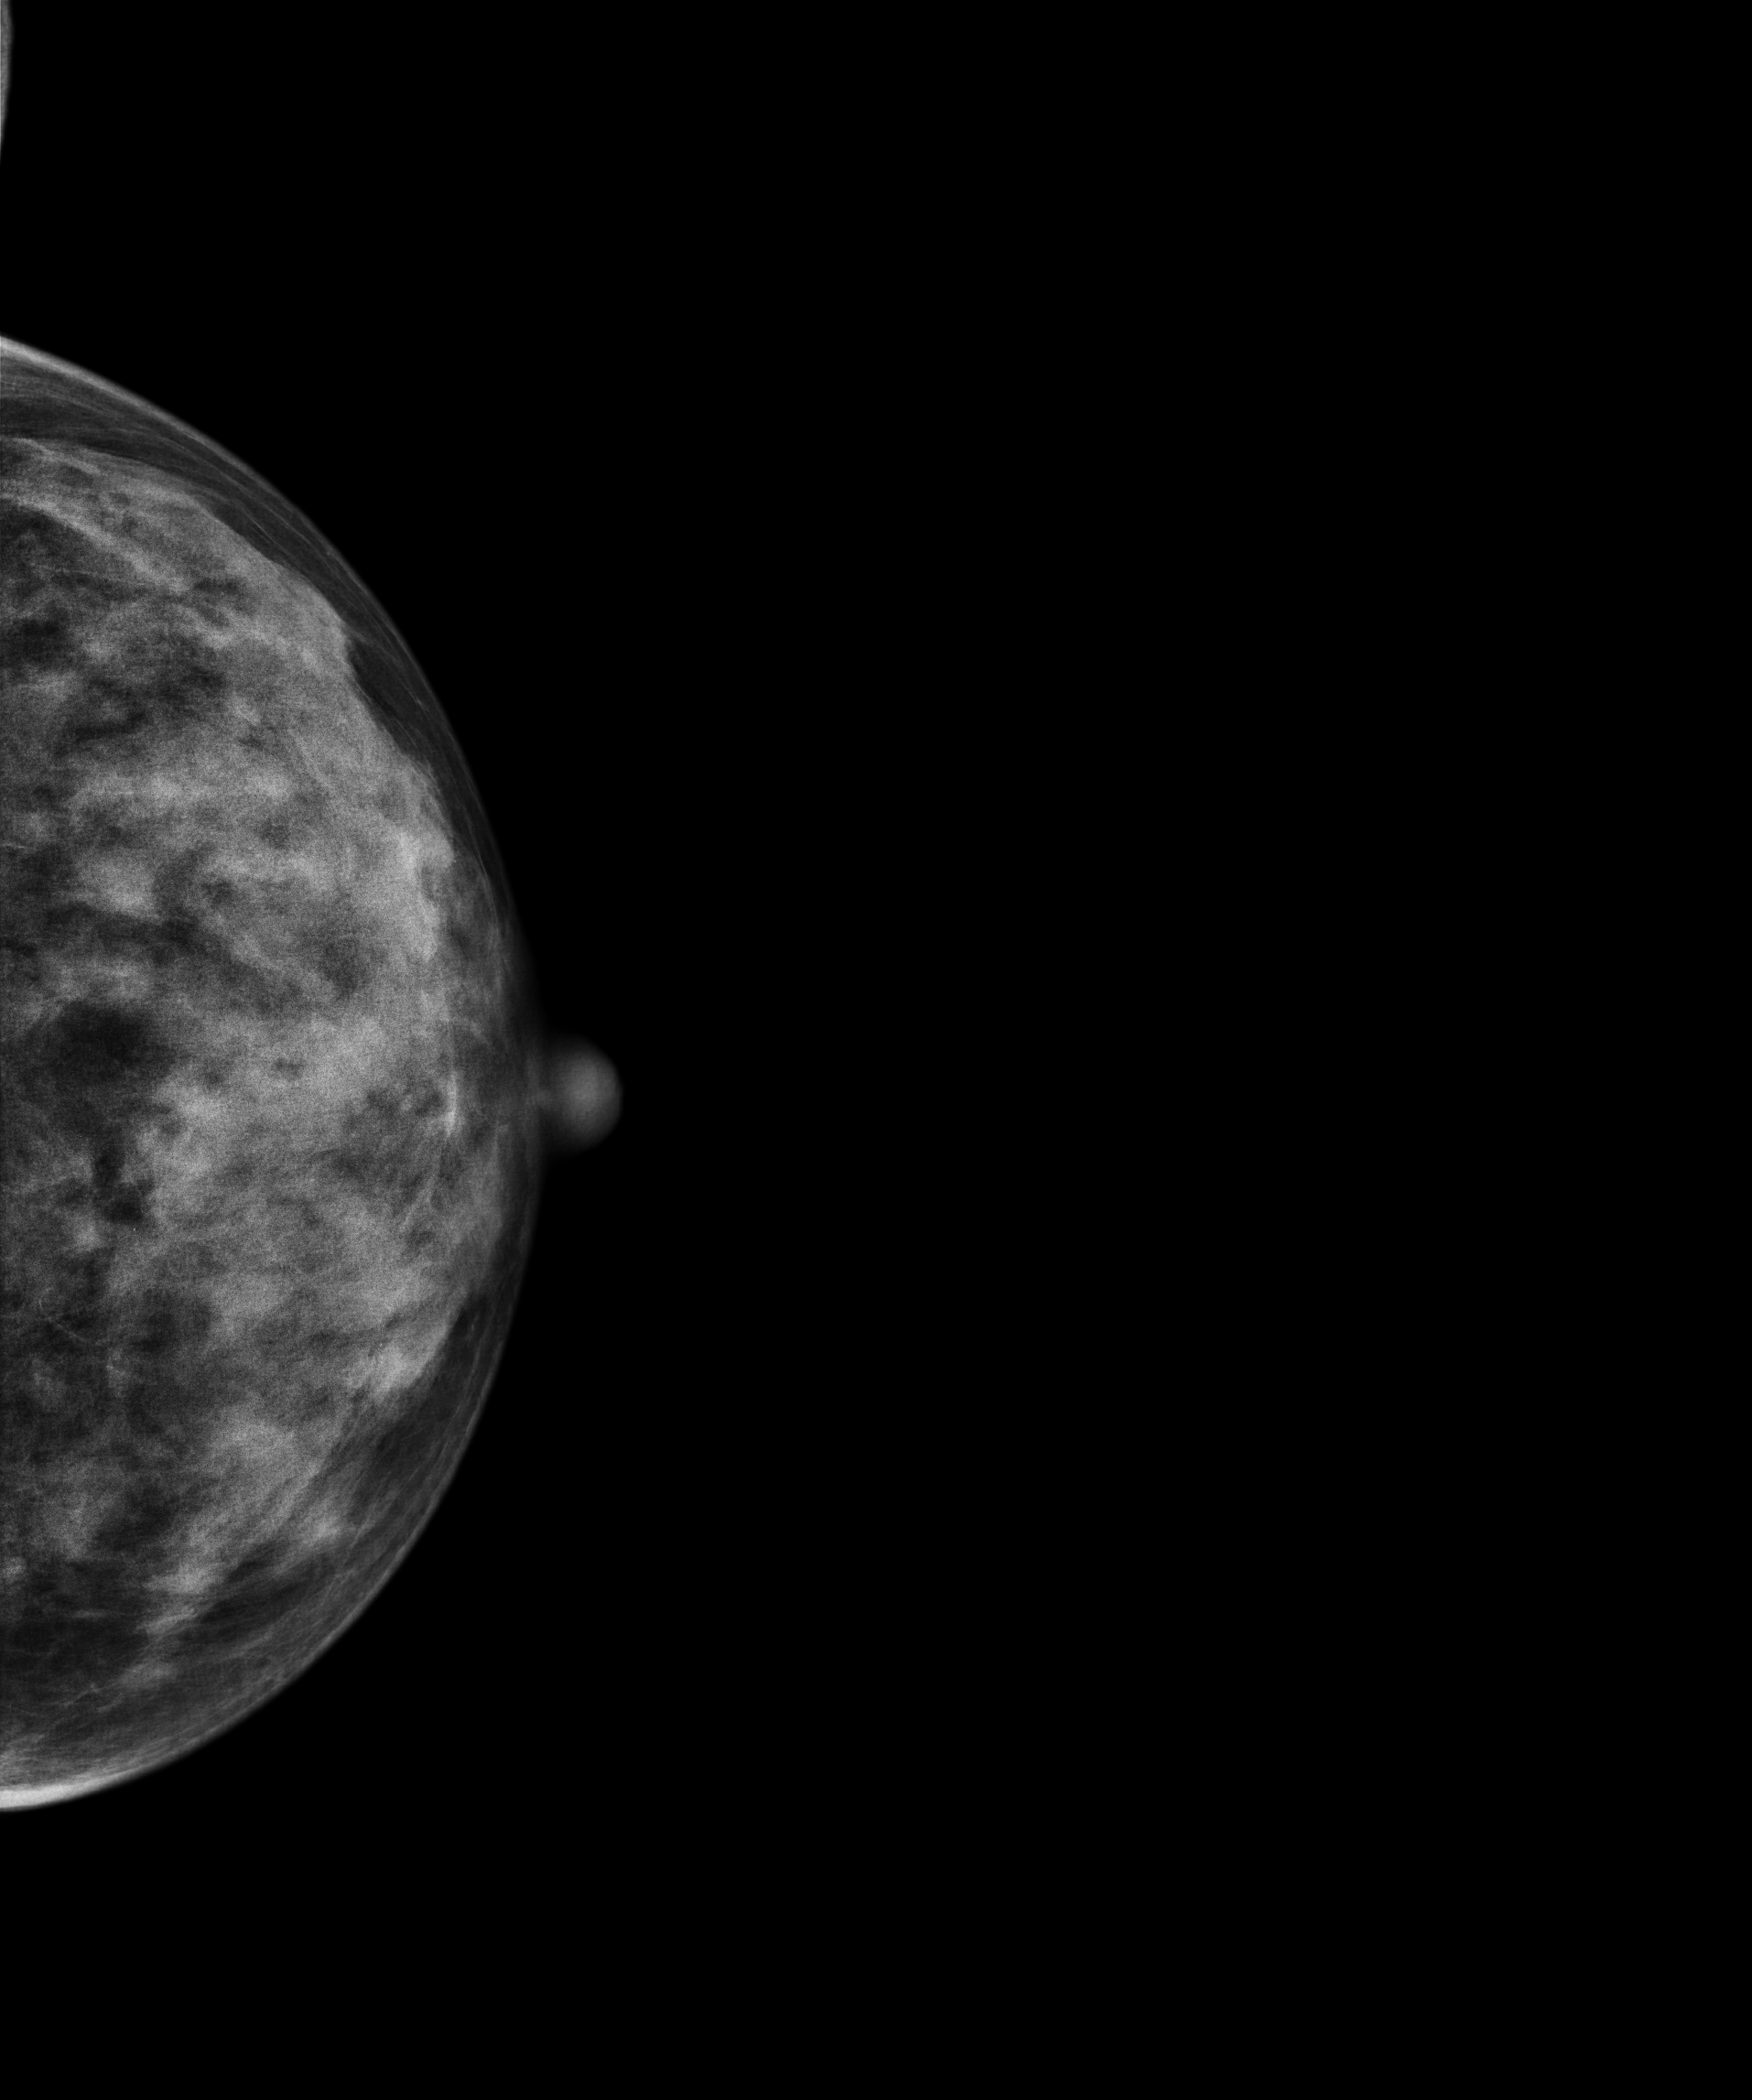
Left-breast mammogram, cranio-caudal. Patient age 45.
Contralateral breast — no documented abnormality on this side.